Left-breast mammogram, CC. 62 y/o patient.
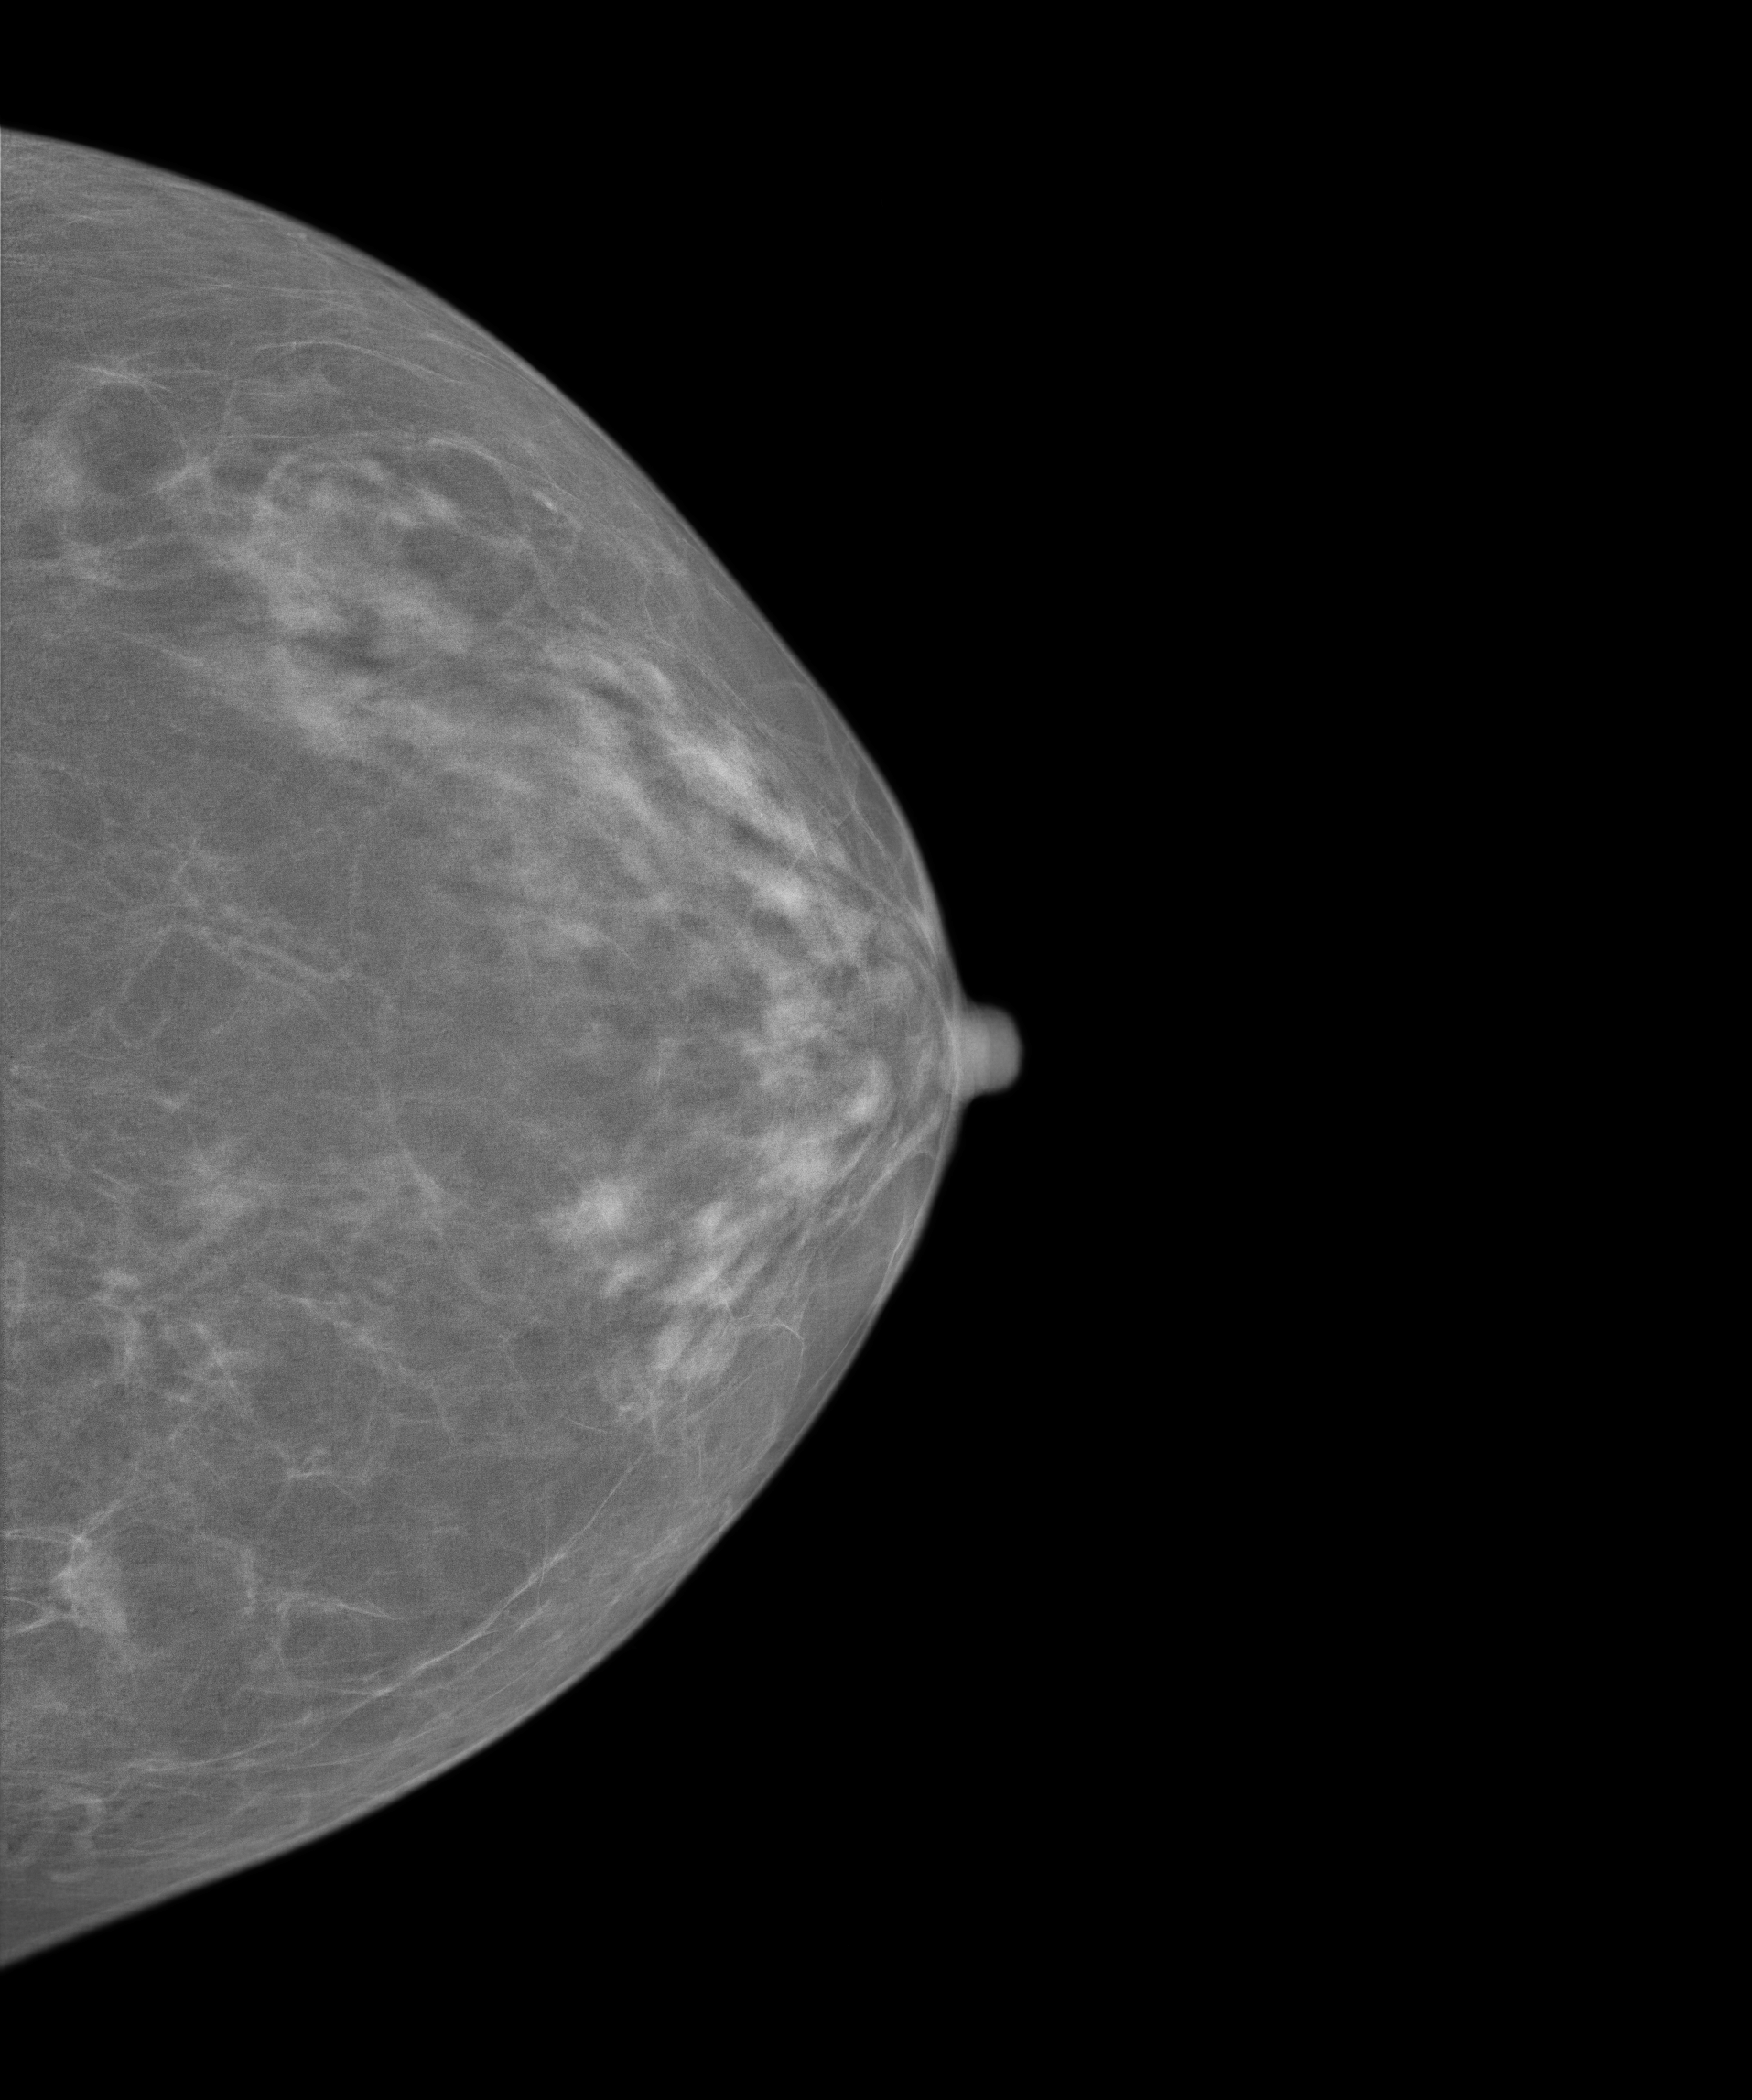
Contralateral breast — no documented abnormality on this side.